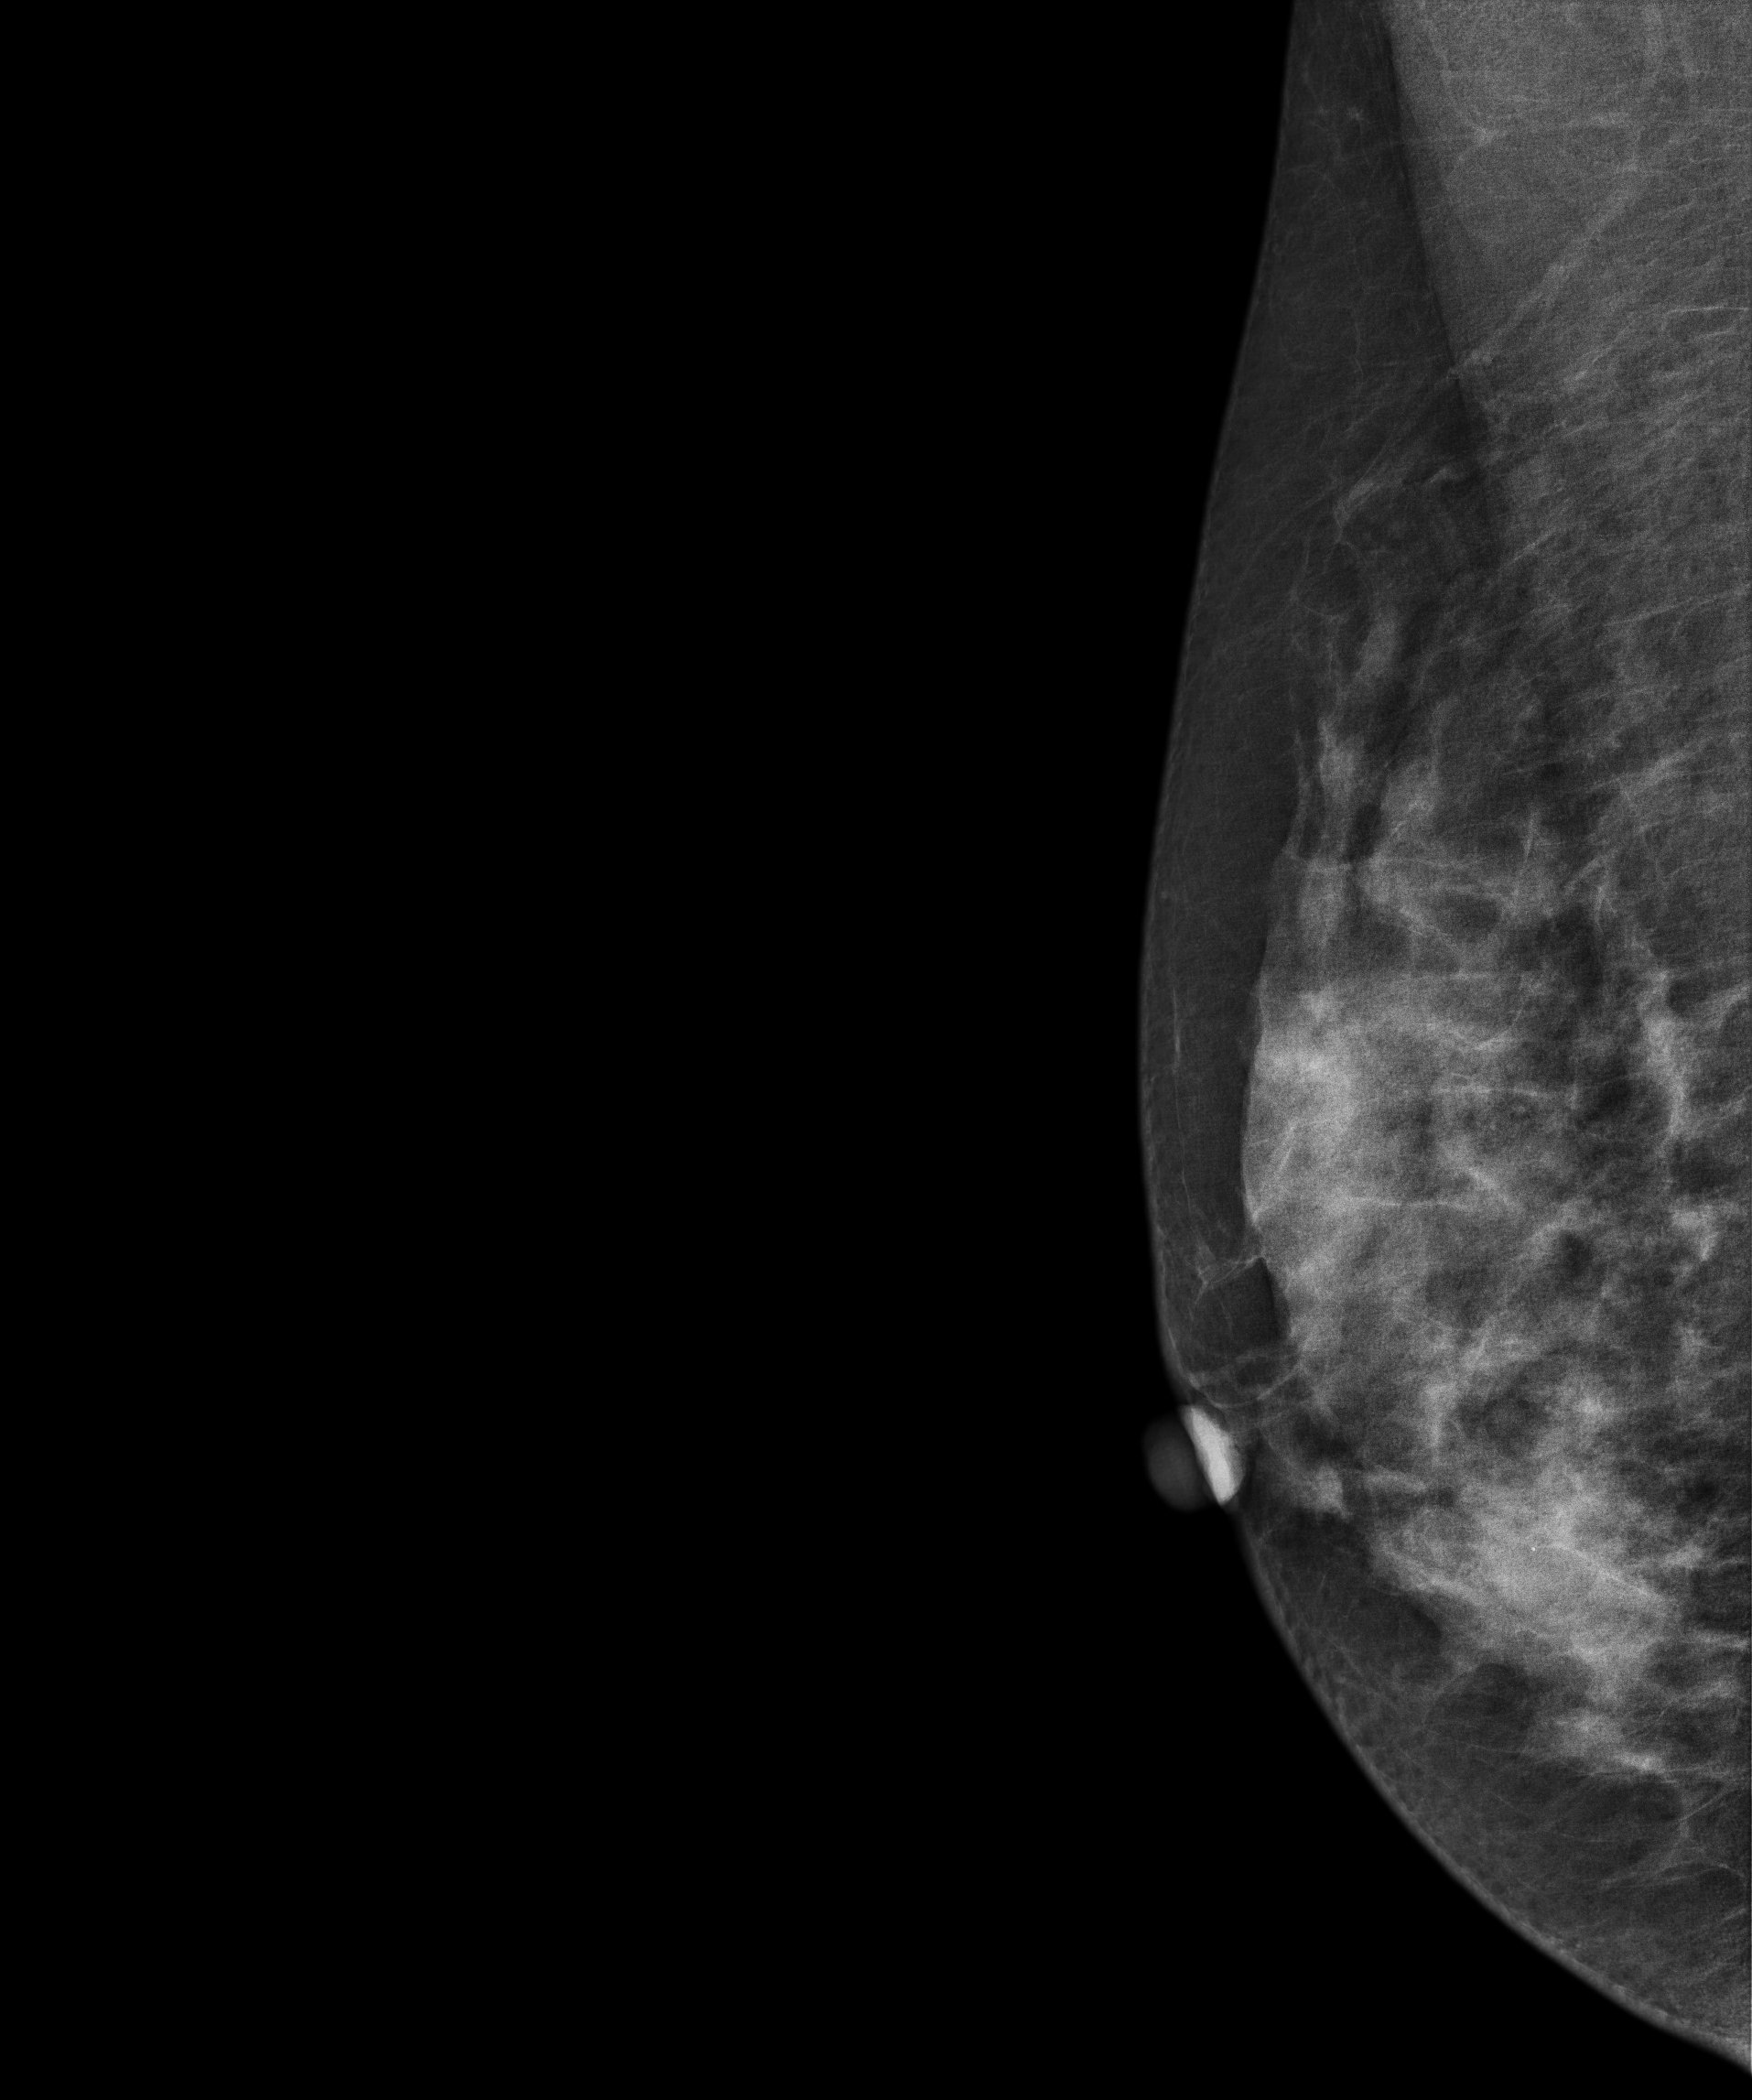
MLO mammogram of the right breast. 43 y/o patient.
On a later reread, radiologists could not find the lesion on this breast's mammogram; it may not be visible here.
This breast has a mass and calcifications, histologically confirmed benign.